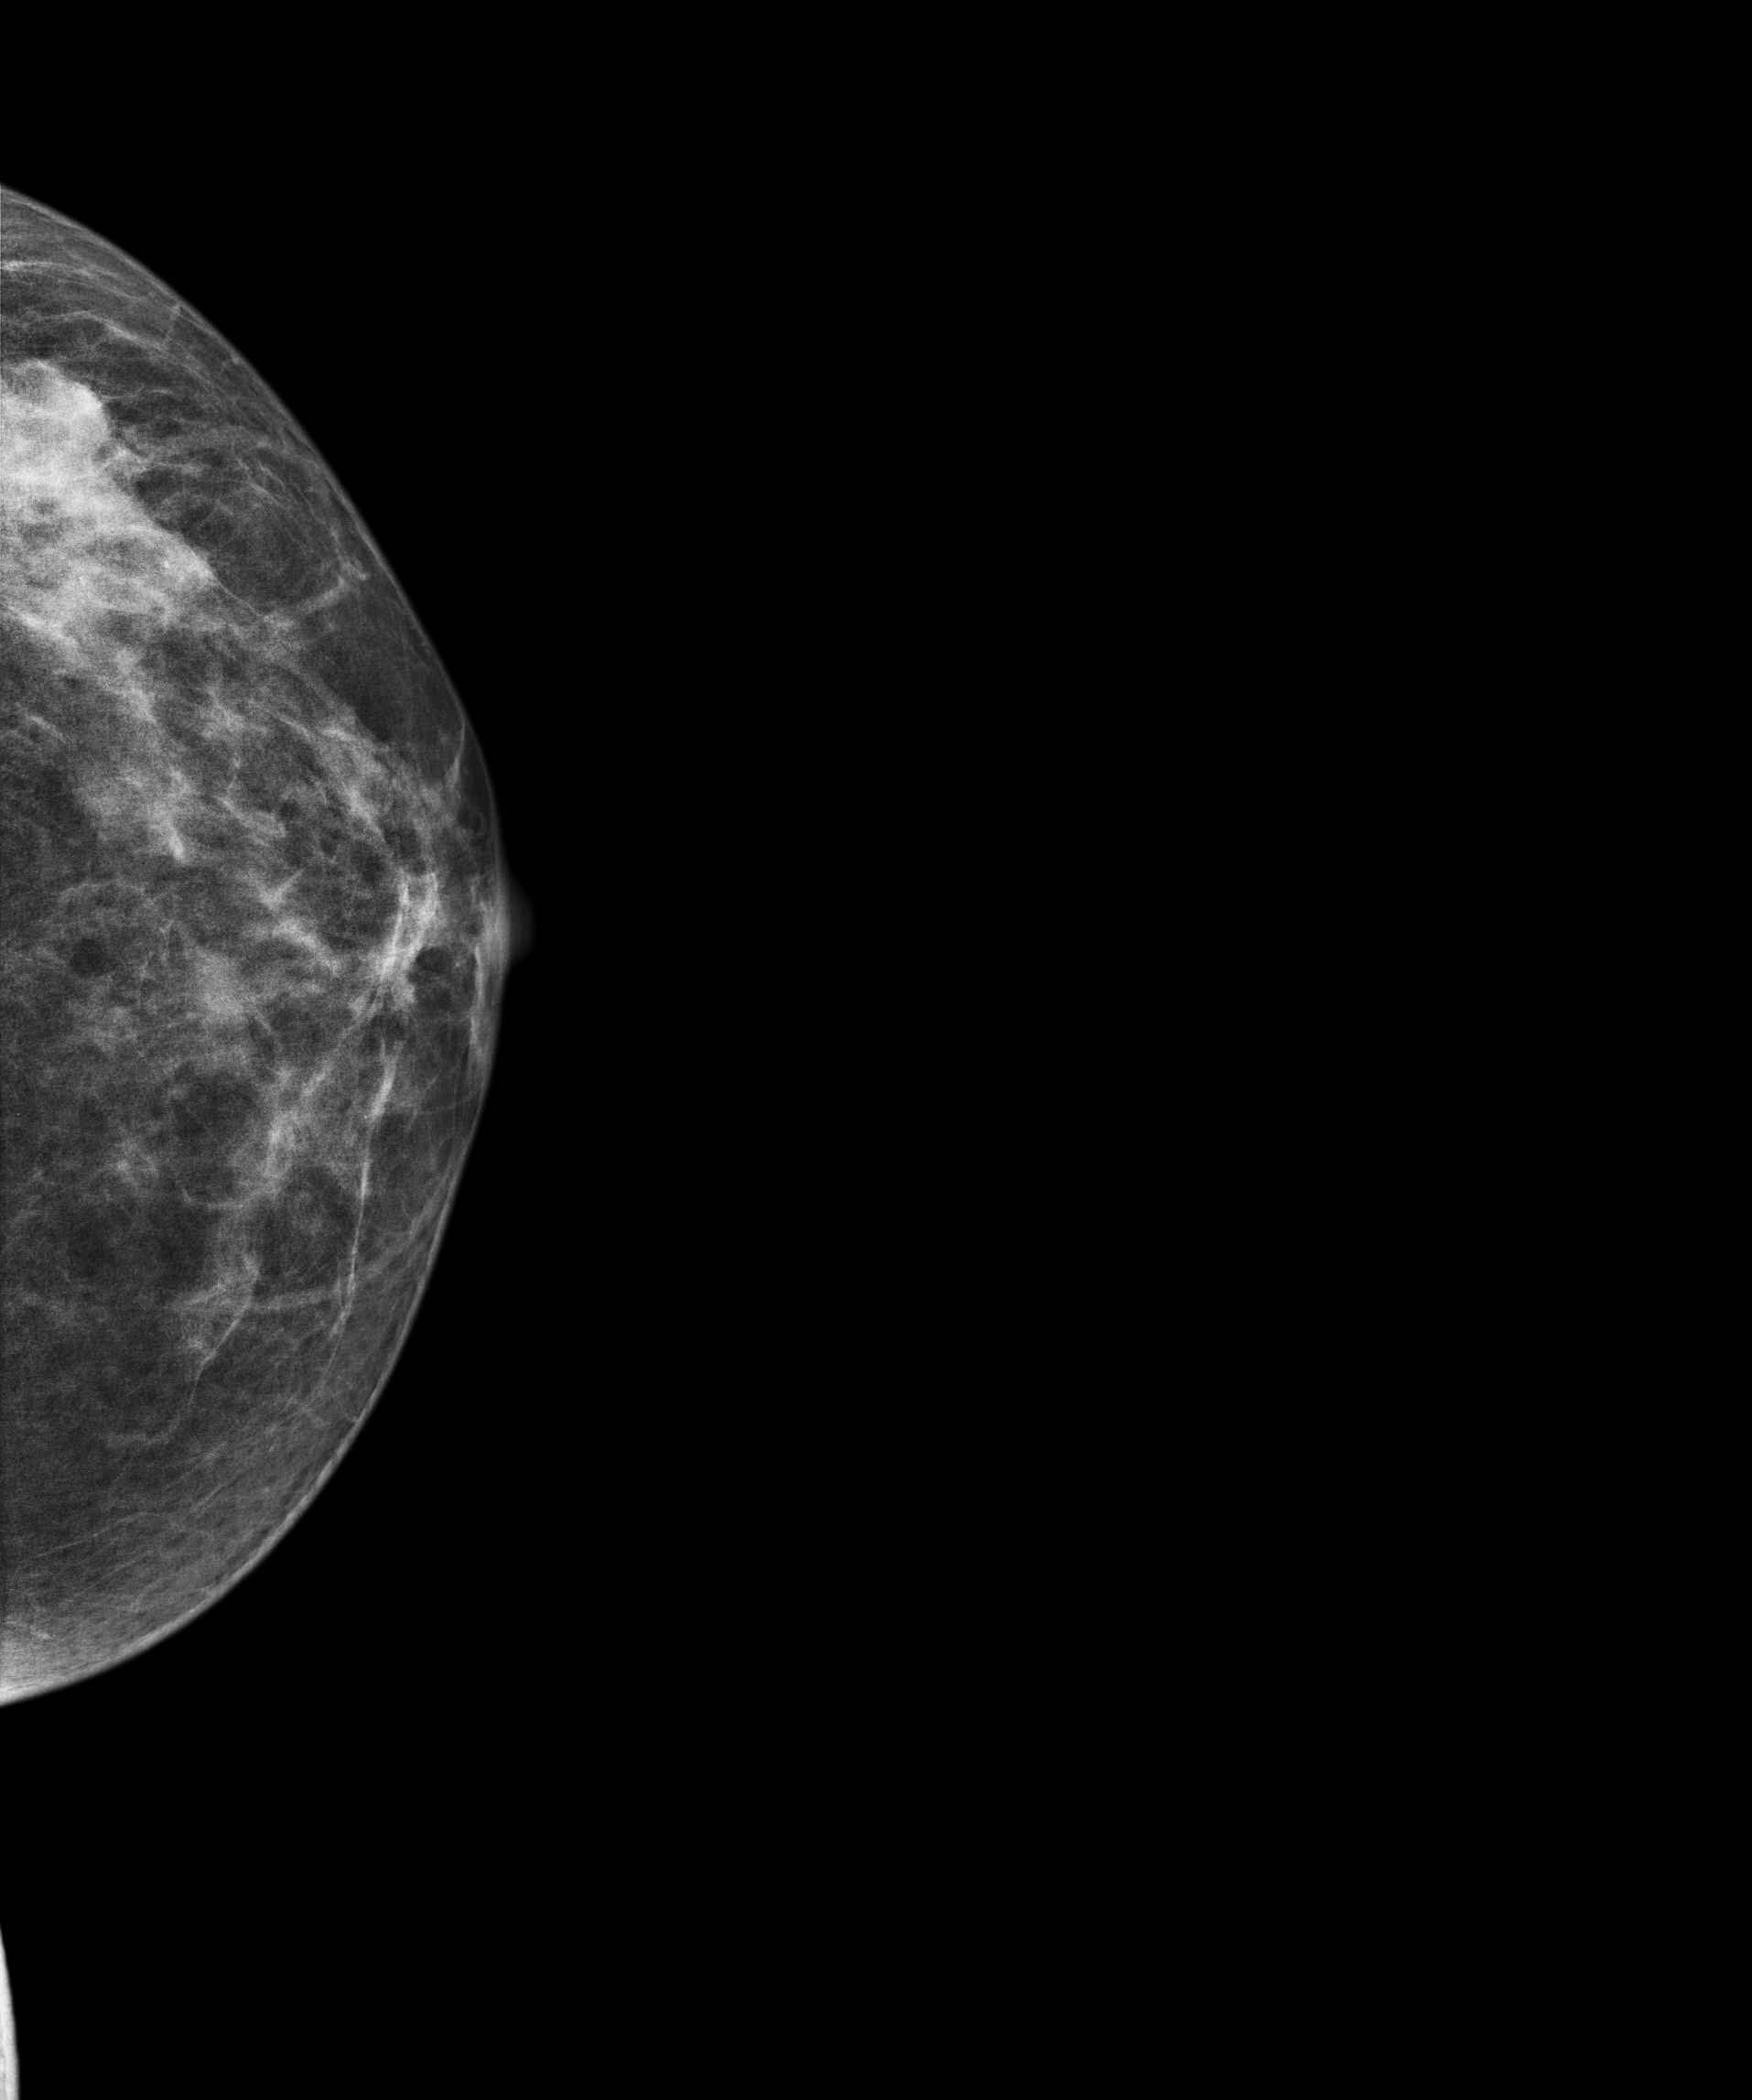
Mammogram — left cranio-caudal. 37-year-old patient.
This breast has a mass and calcifications, pathology-confirmed malignant. Molecular subtype: luminal B.